Mammogram, left breast, MLO view. 40 y/o patient.
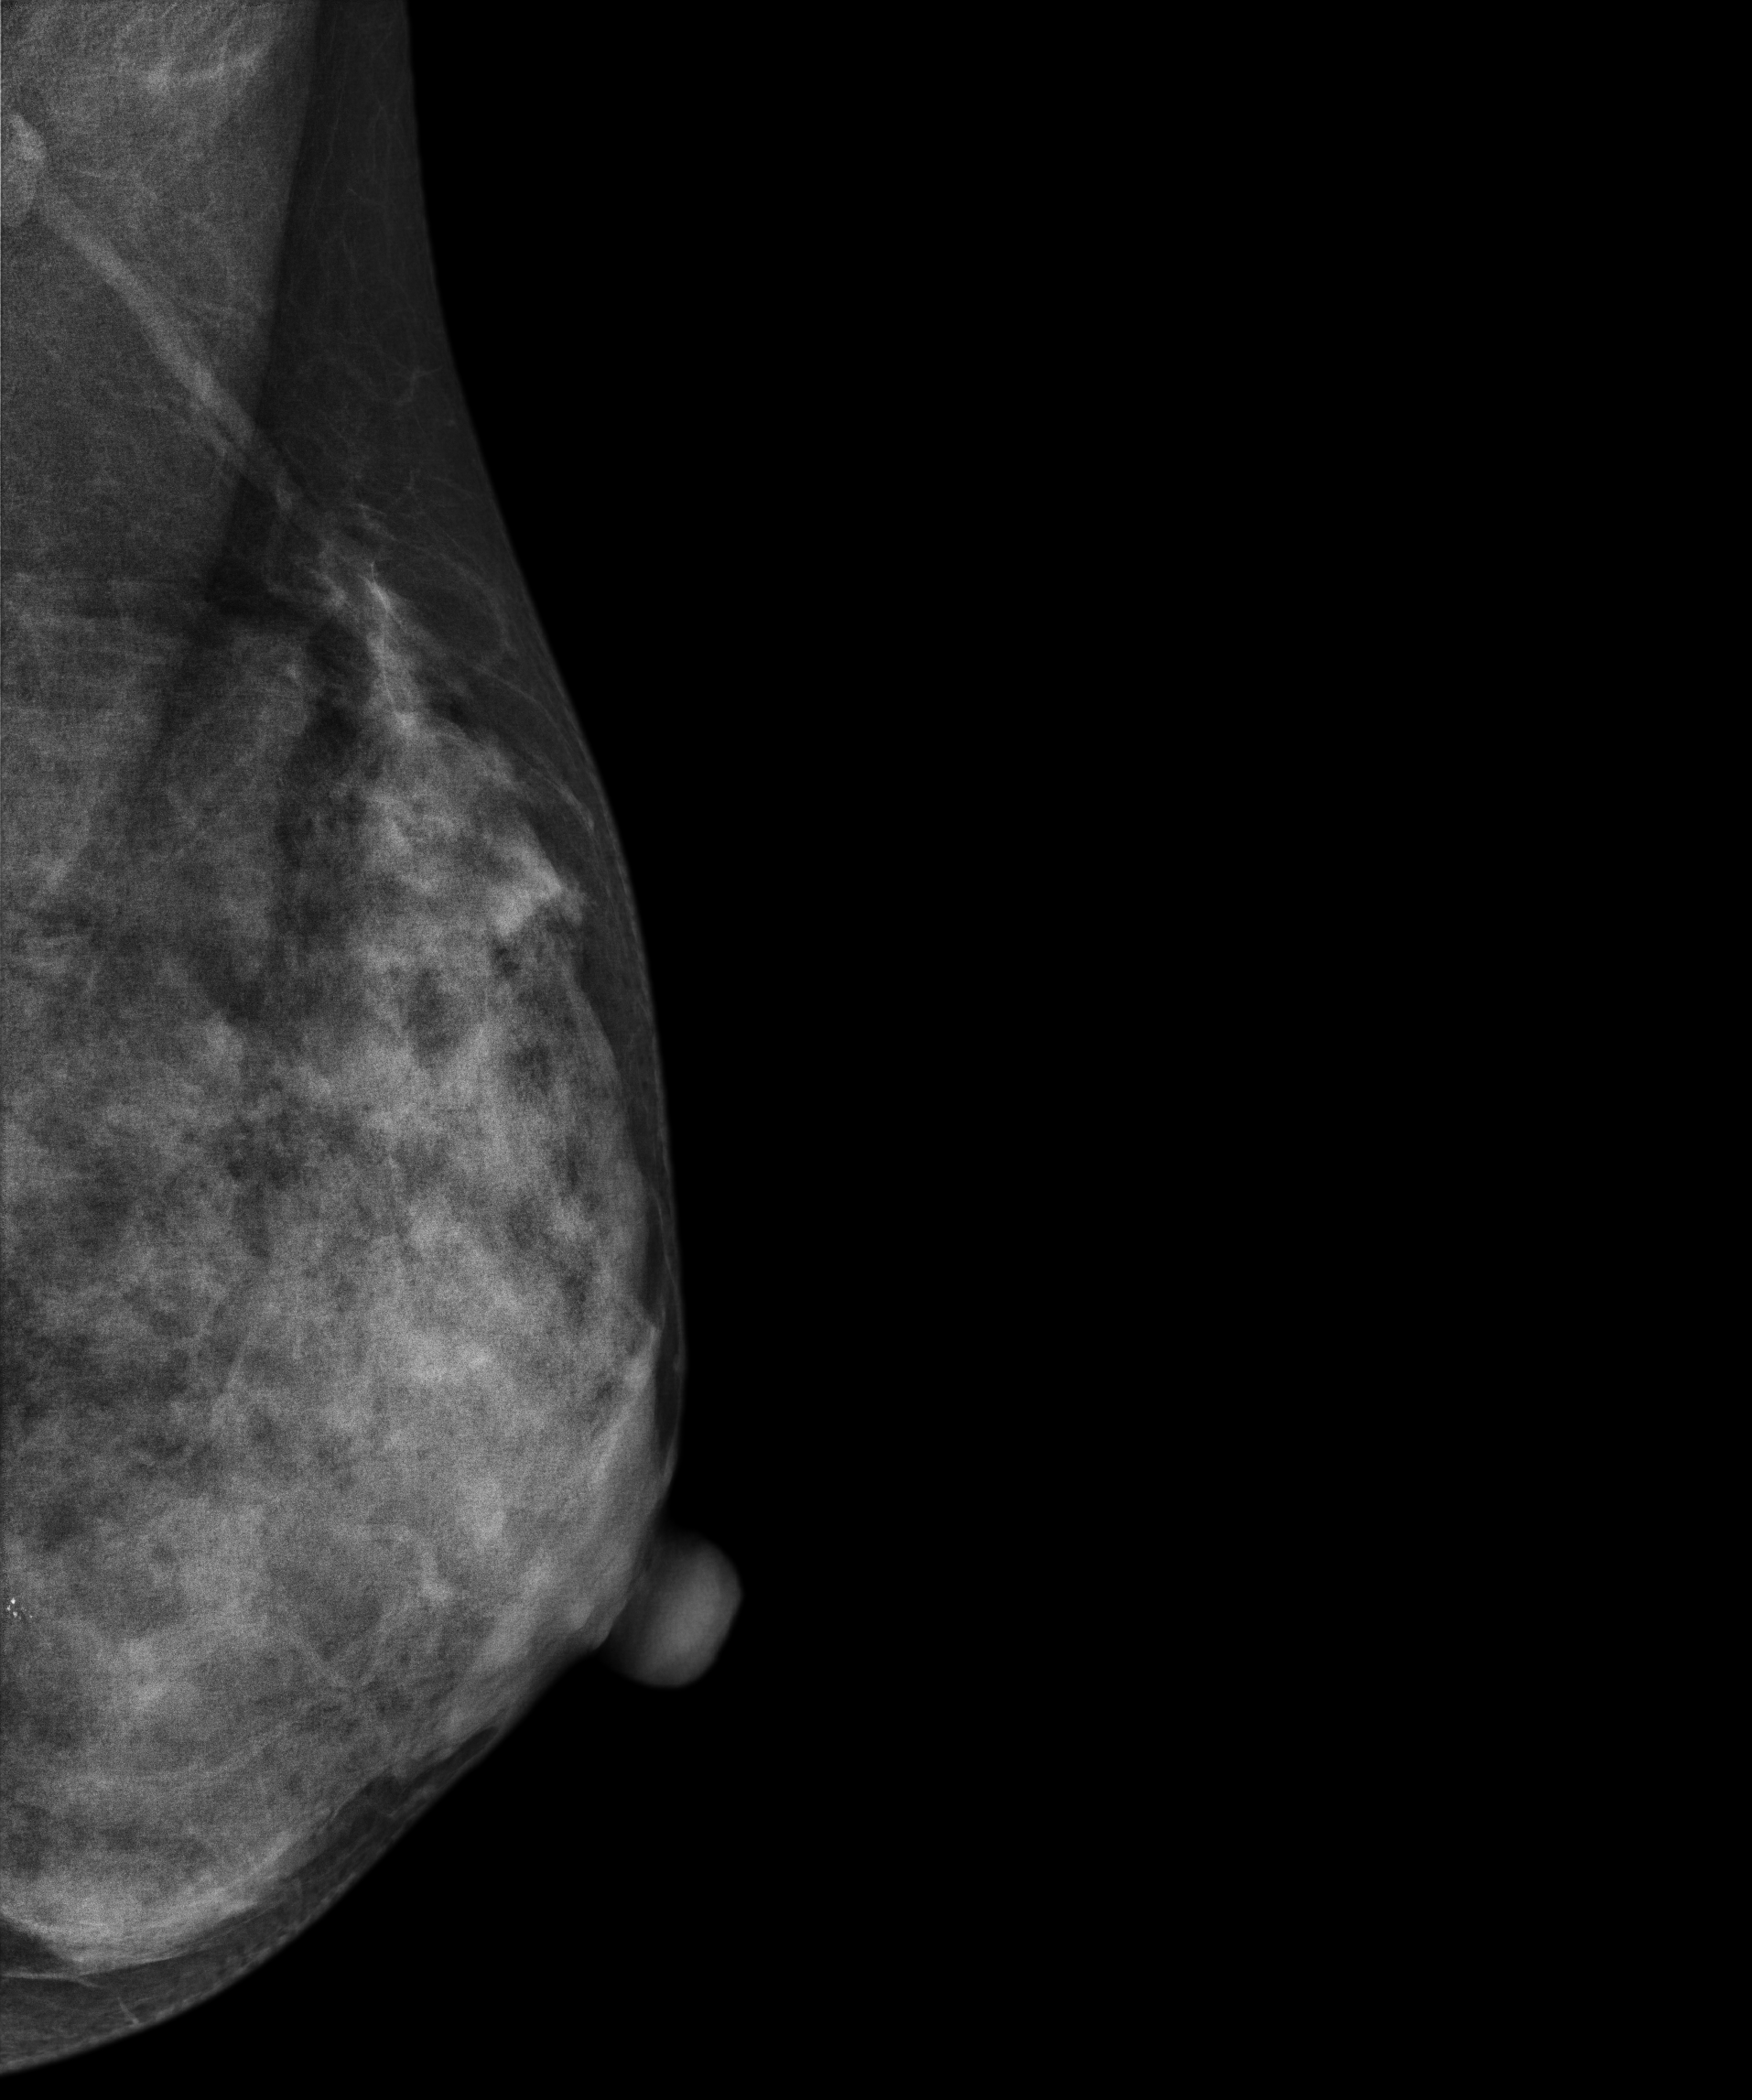
This breast has a mass and calcifications, biopsy-confirmed malignant. Molecular subtype: luminal B.